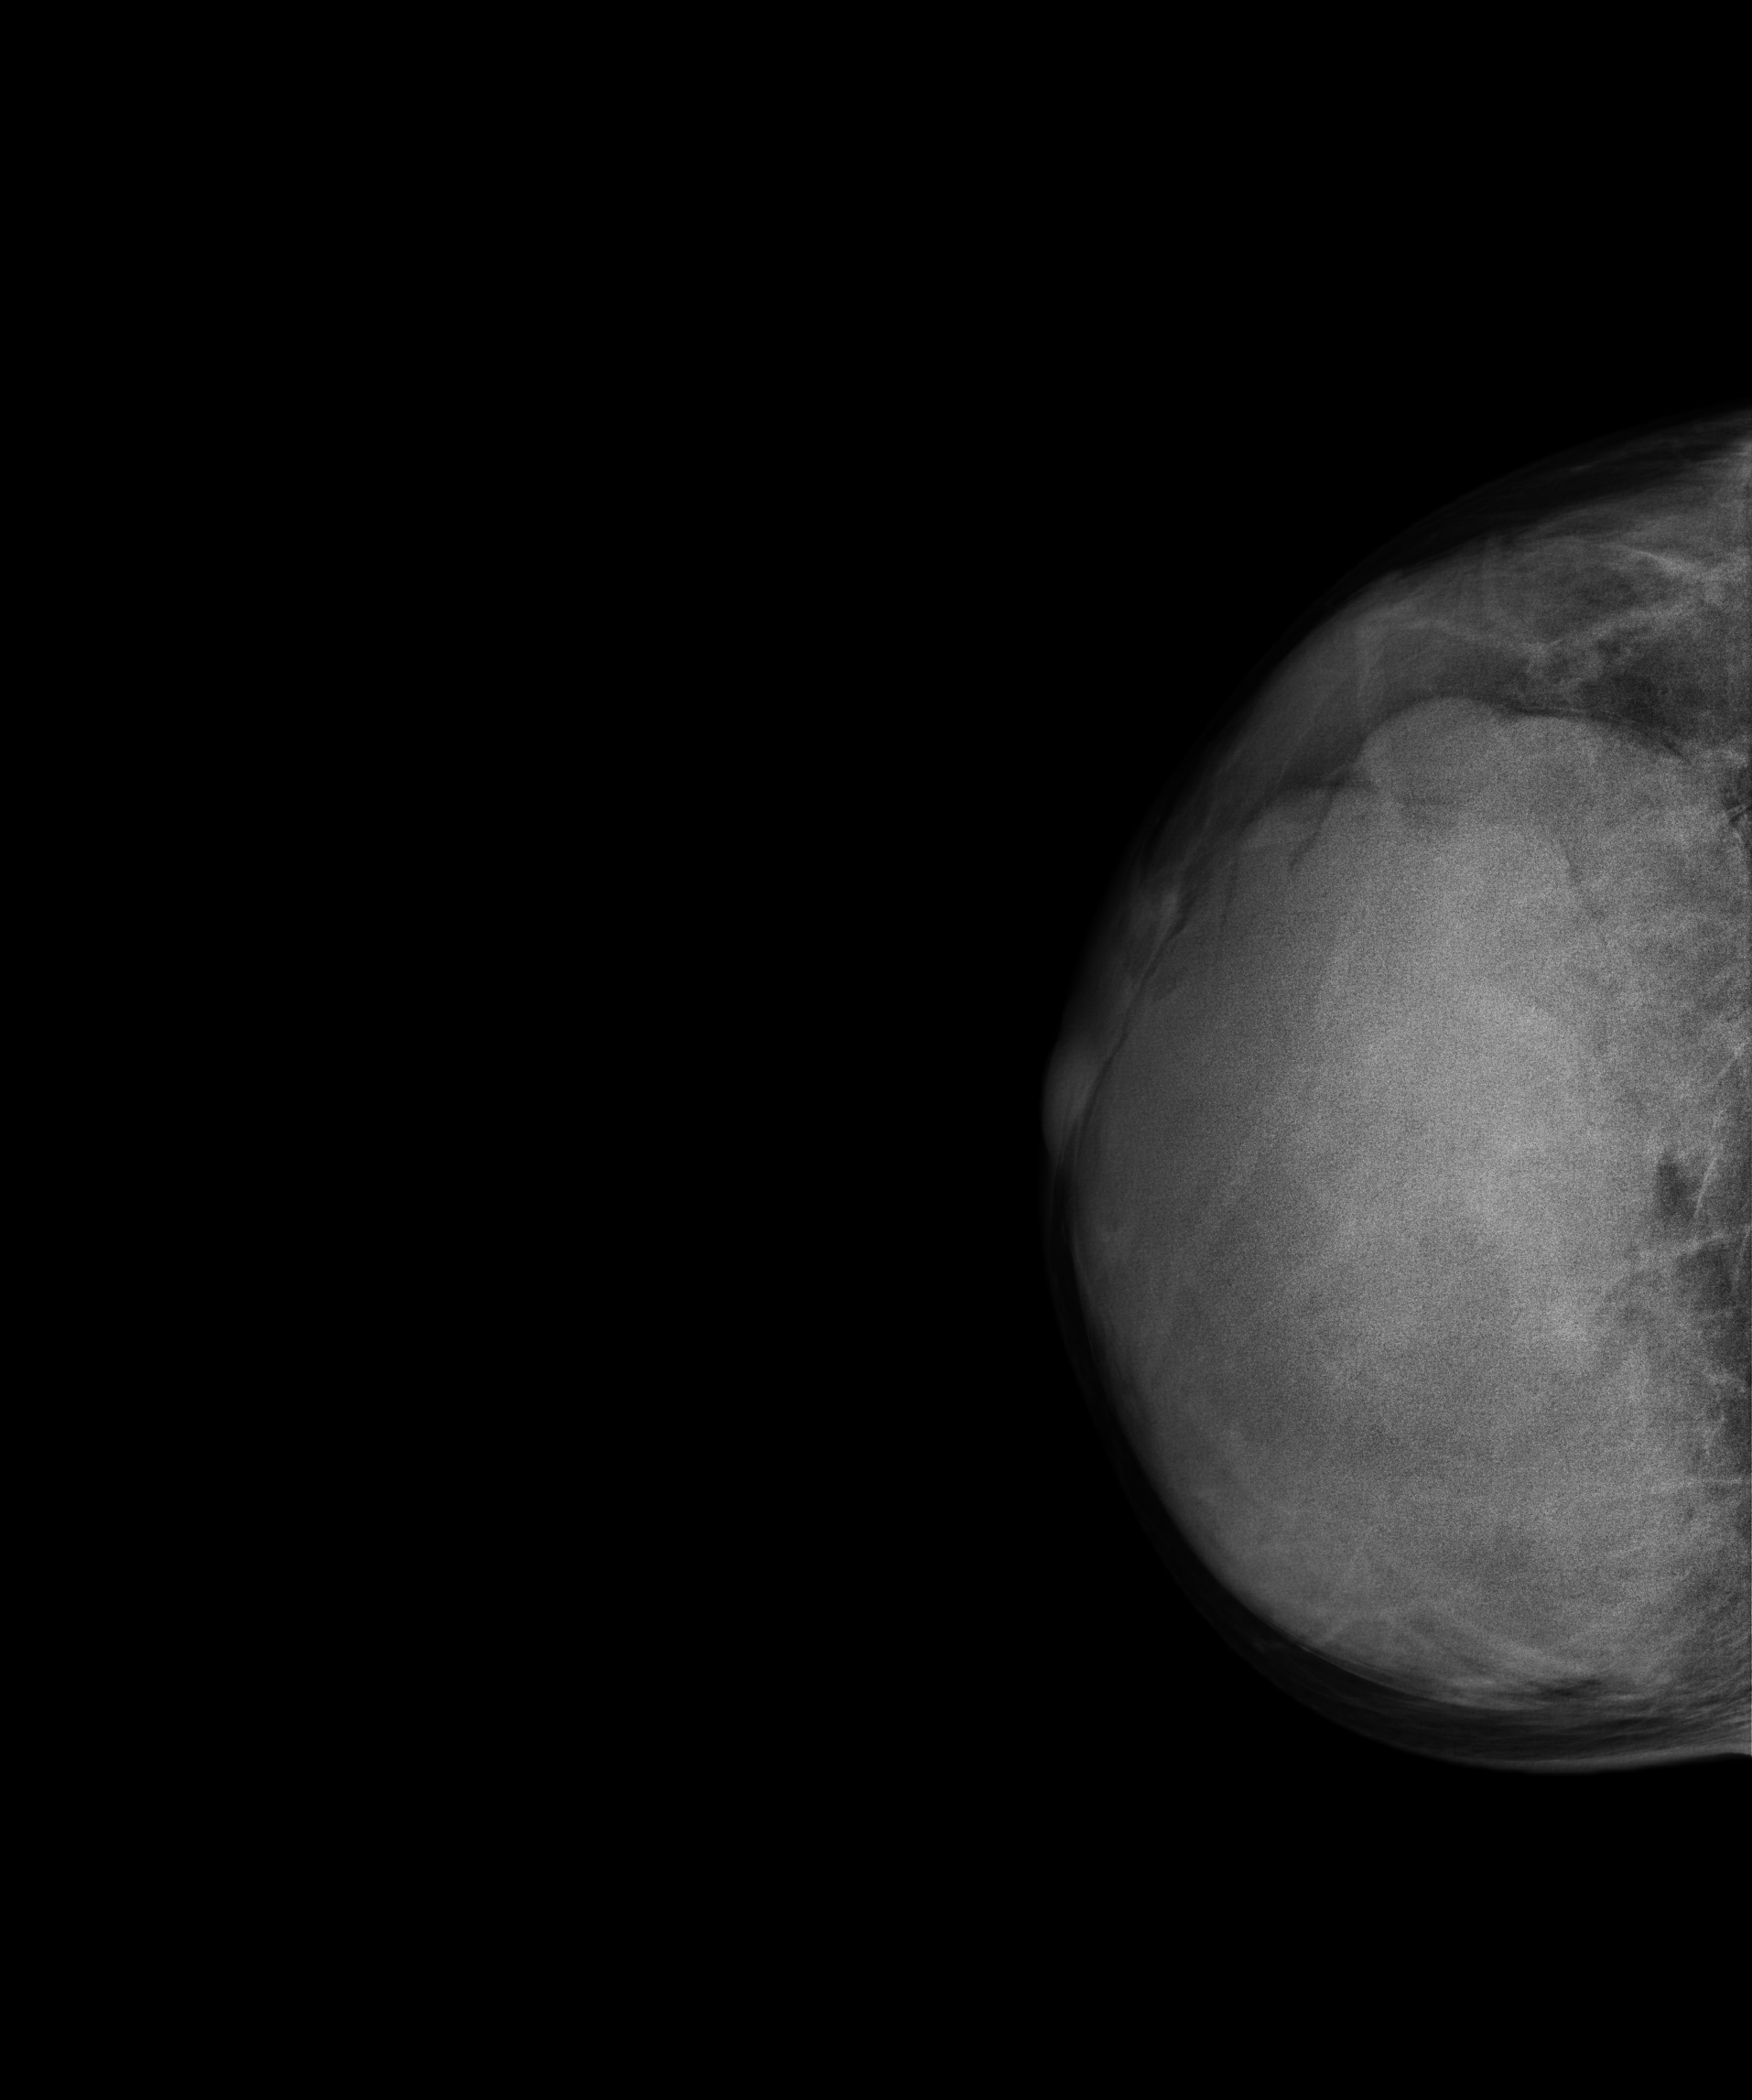
Right-breast mammogram, CC. 36-year-old patient.
This breast has a mass, biopsy-confirmed benign.